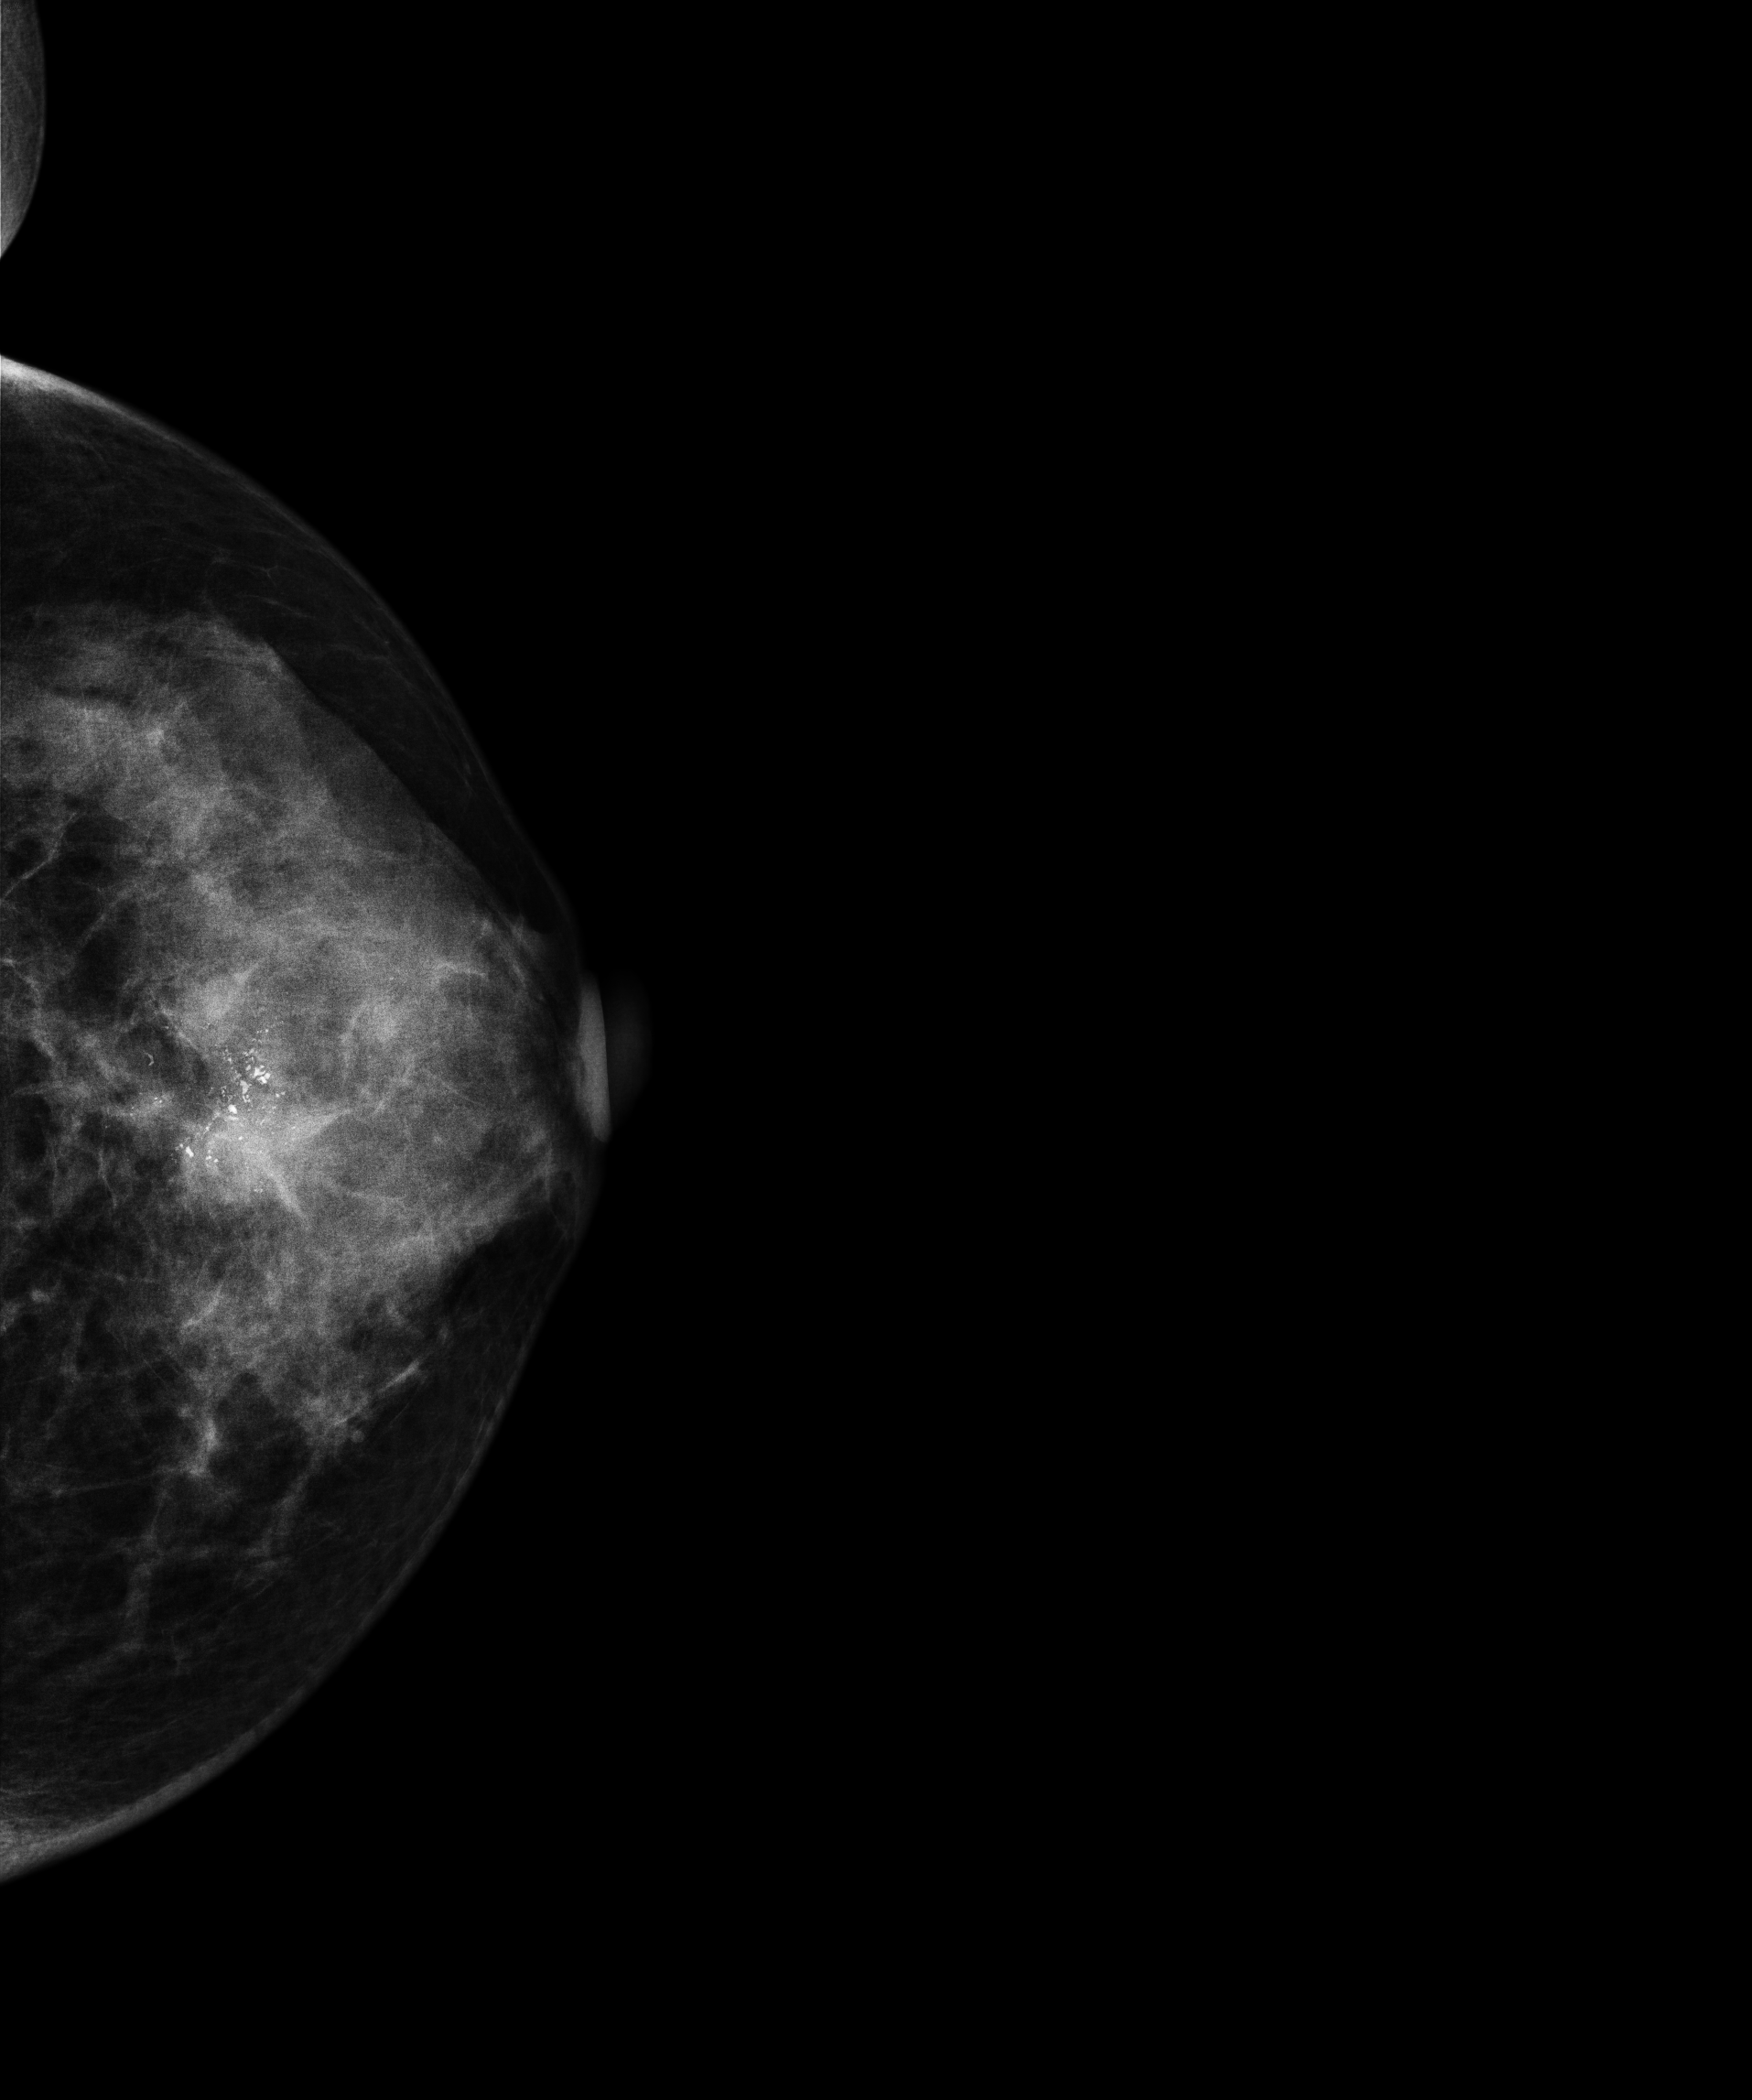
Digital mammography. Left breast, CC projection. Patient age 49.
This breast has a mass and calcifications, histologically confirmed malignant. Molecular subtype: HER2-enriched.